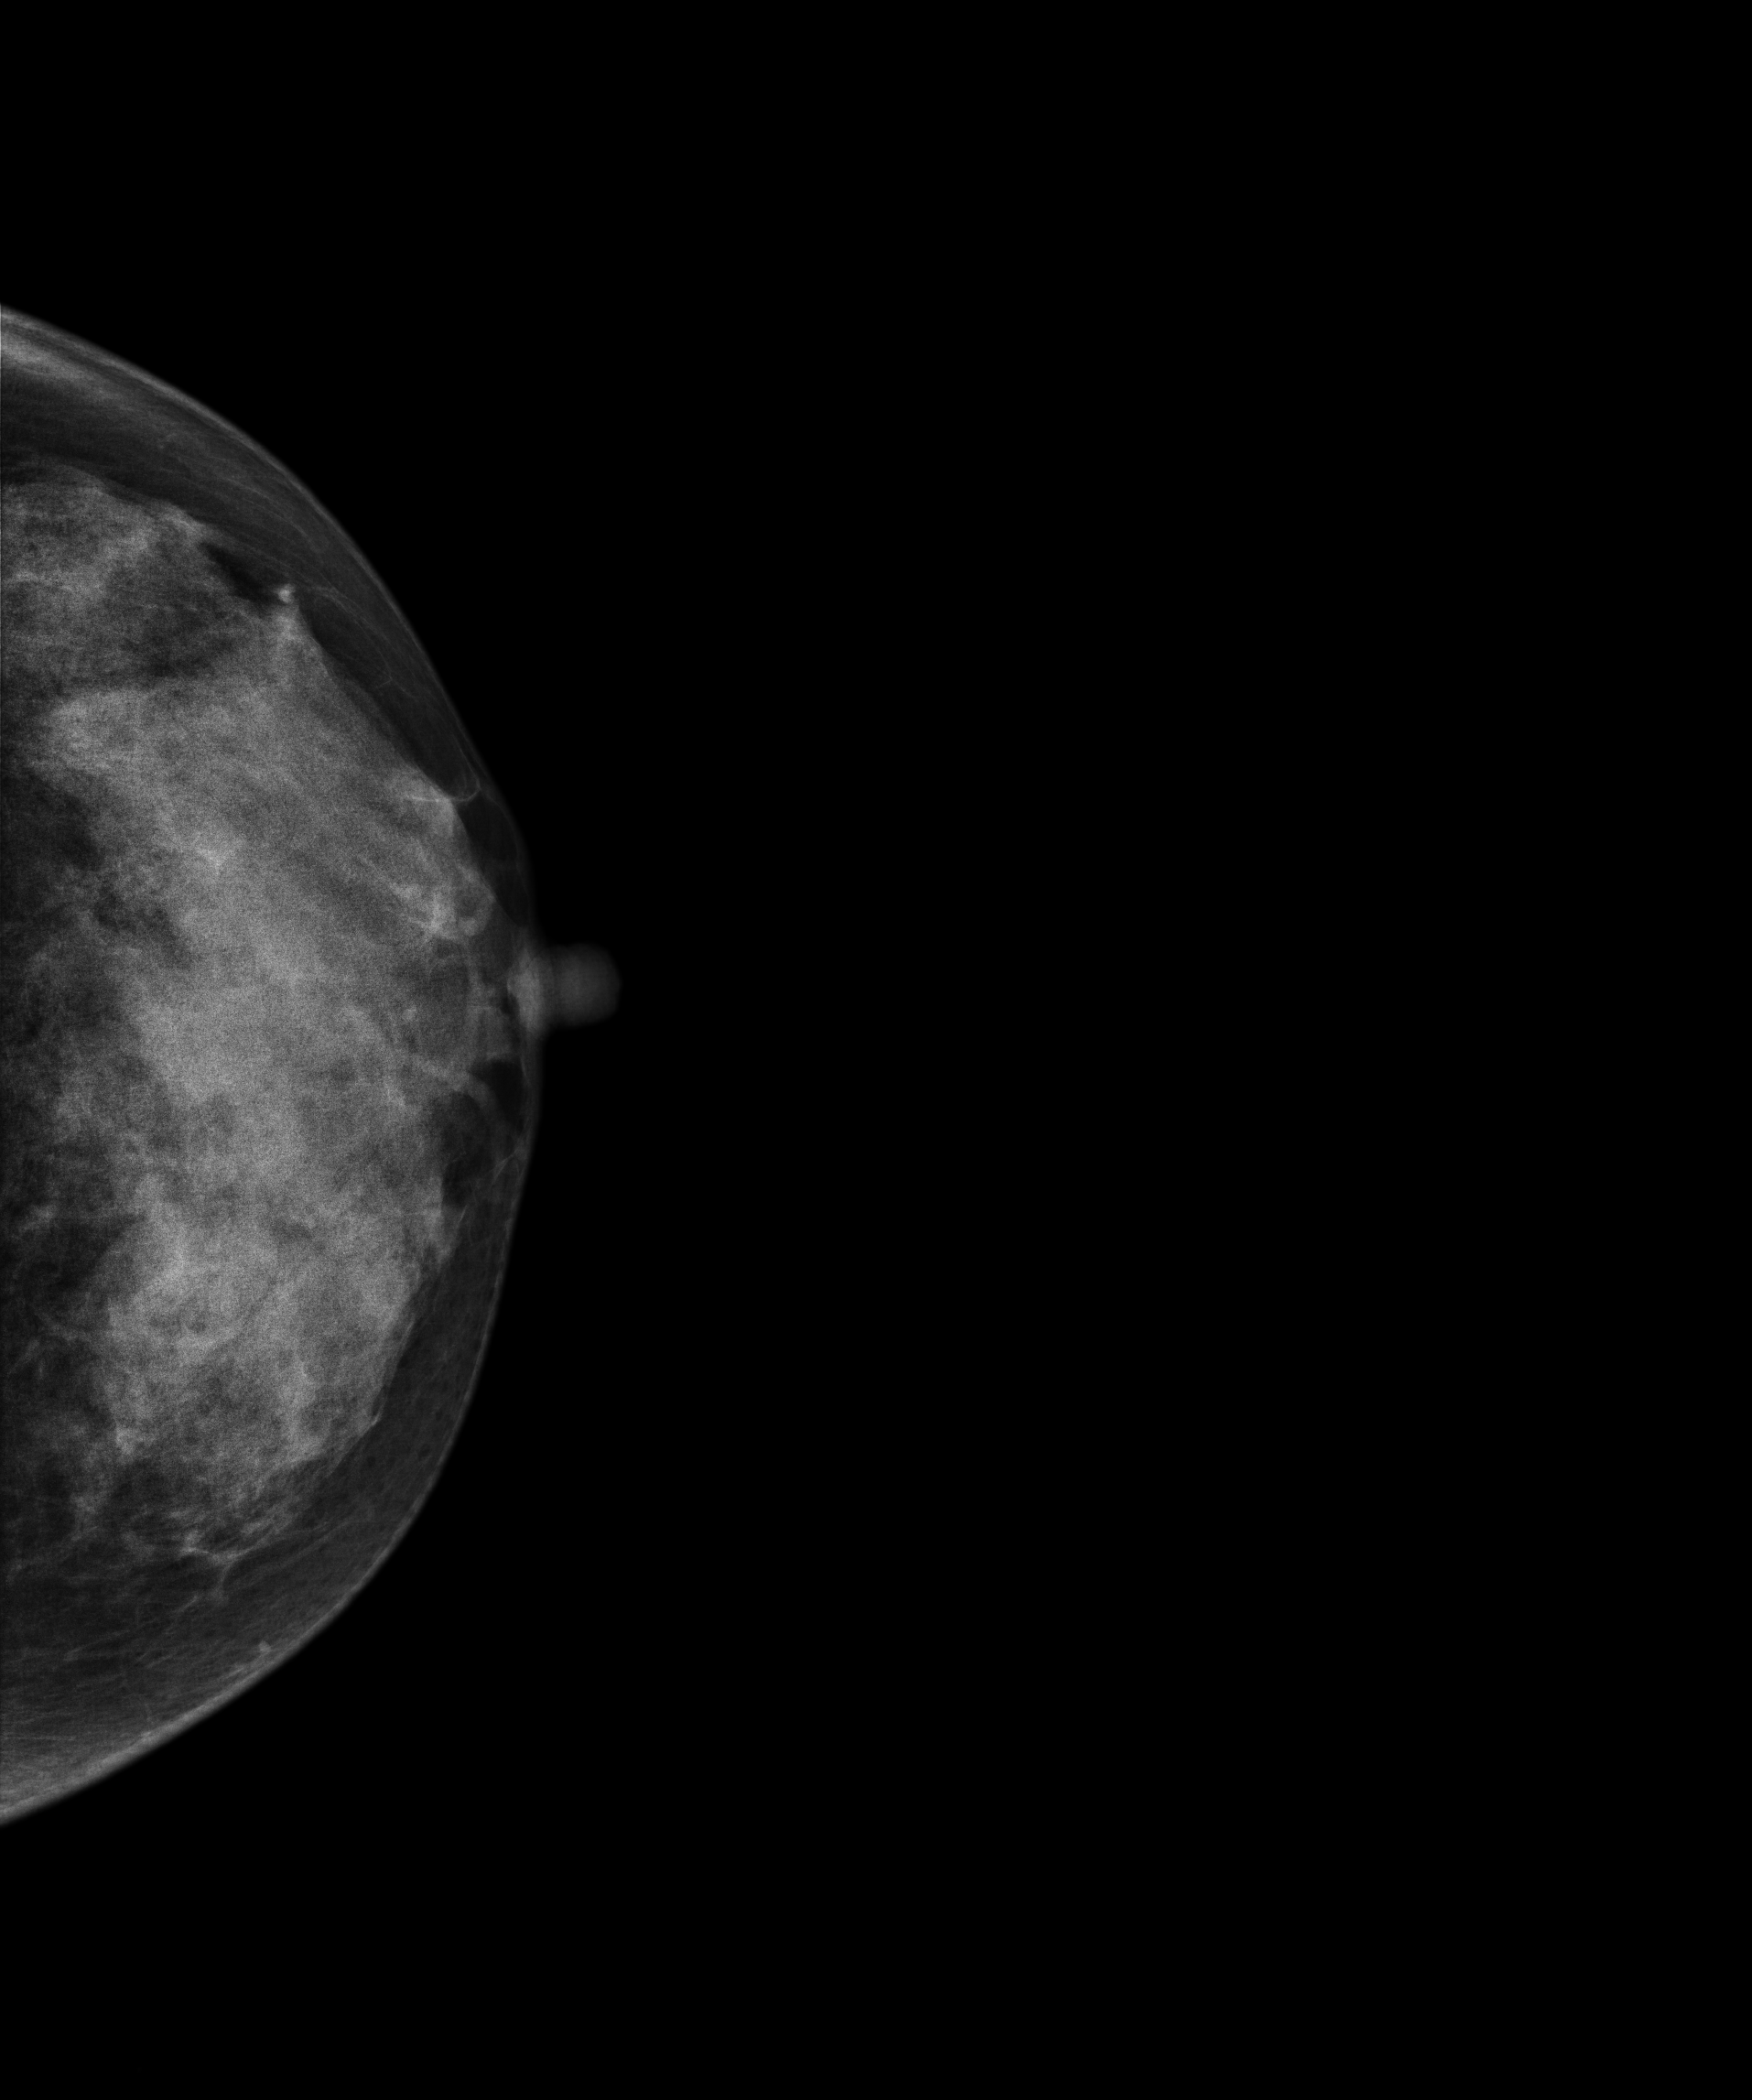
Digital mammography. Left breast, CC projection. 41 y/o patient.
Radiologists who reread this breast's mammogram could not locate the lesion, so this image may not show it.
This breast has a mass, biopsy-proven benign.